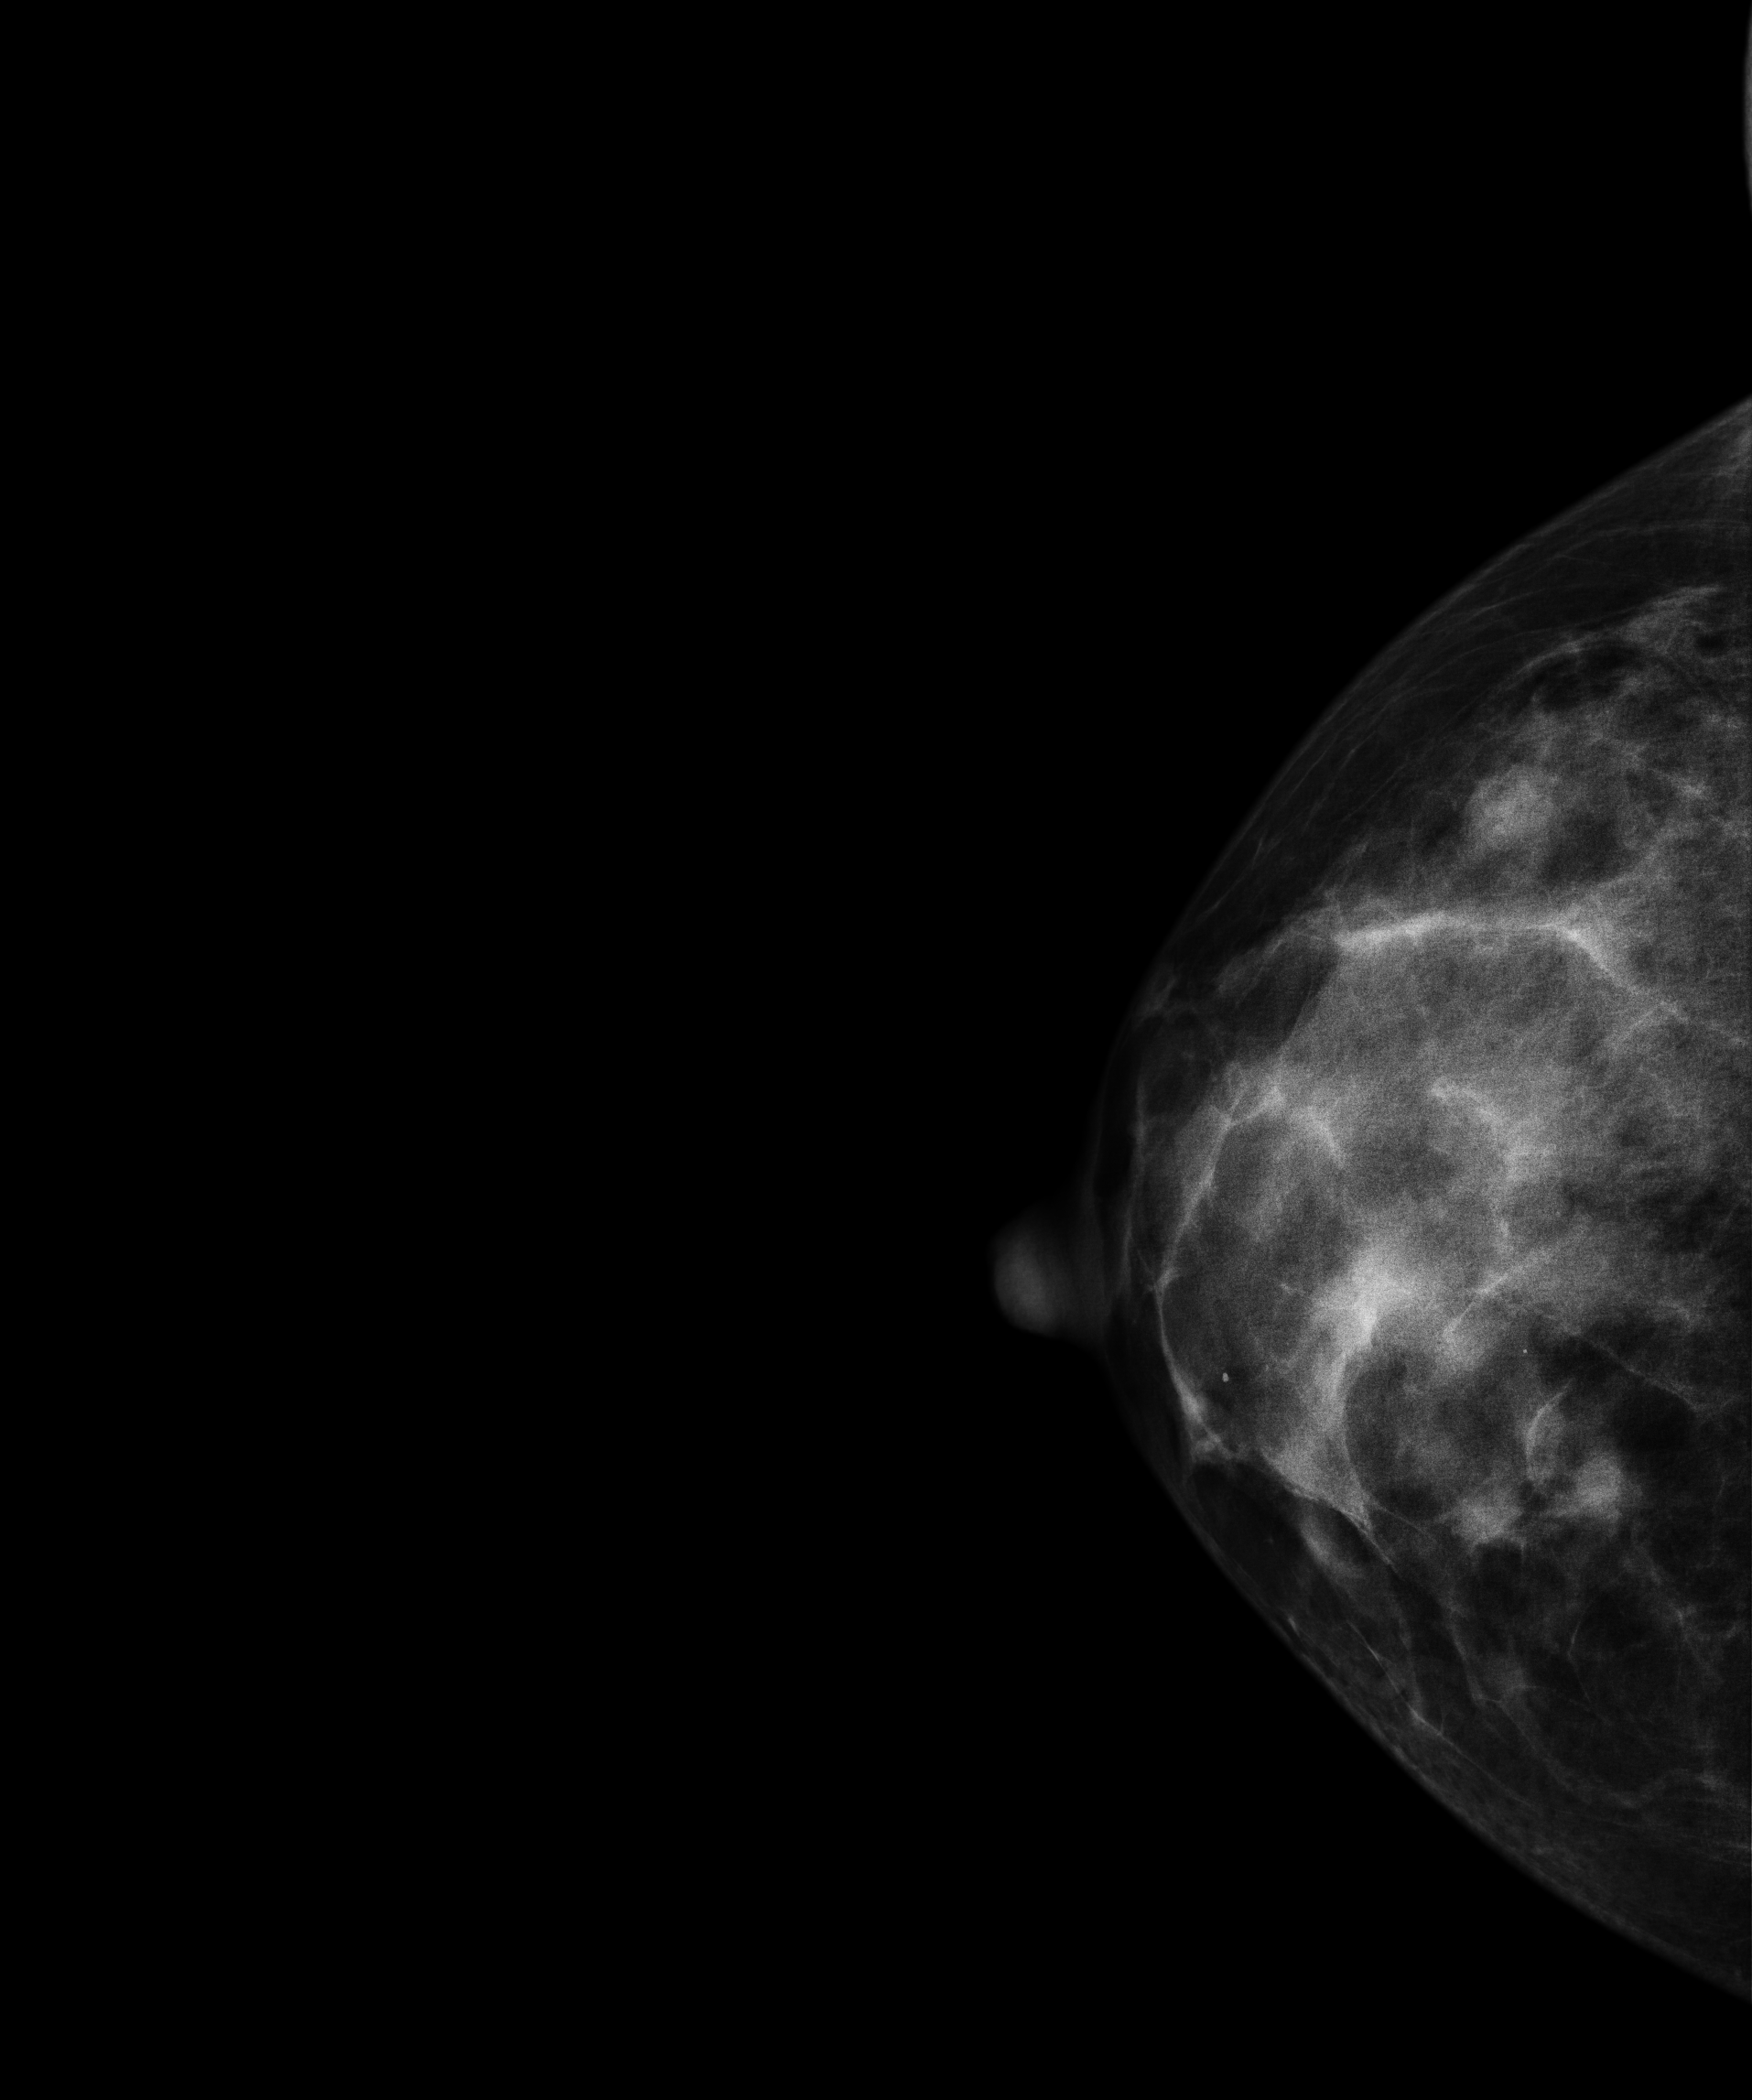
Right-breast mammogram, CC. 46 y/o patient.
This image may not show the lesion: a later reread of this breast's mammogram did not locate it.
This breast has a mass, pathology-confirmed benign.